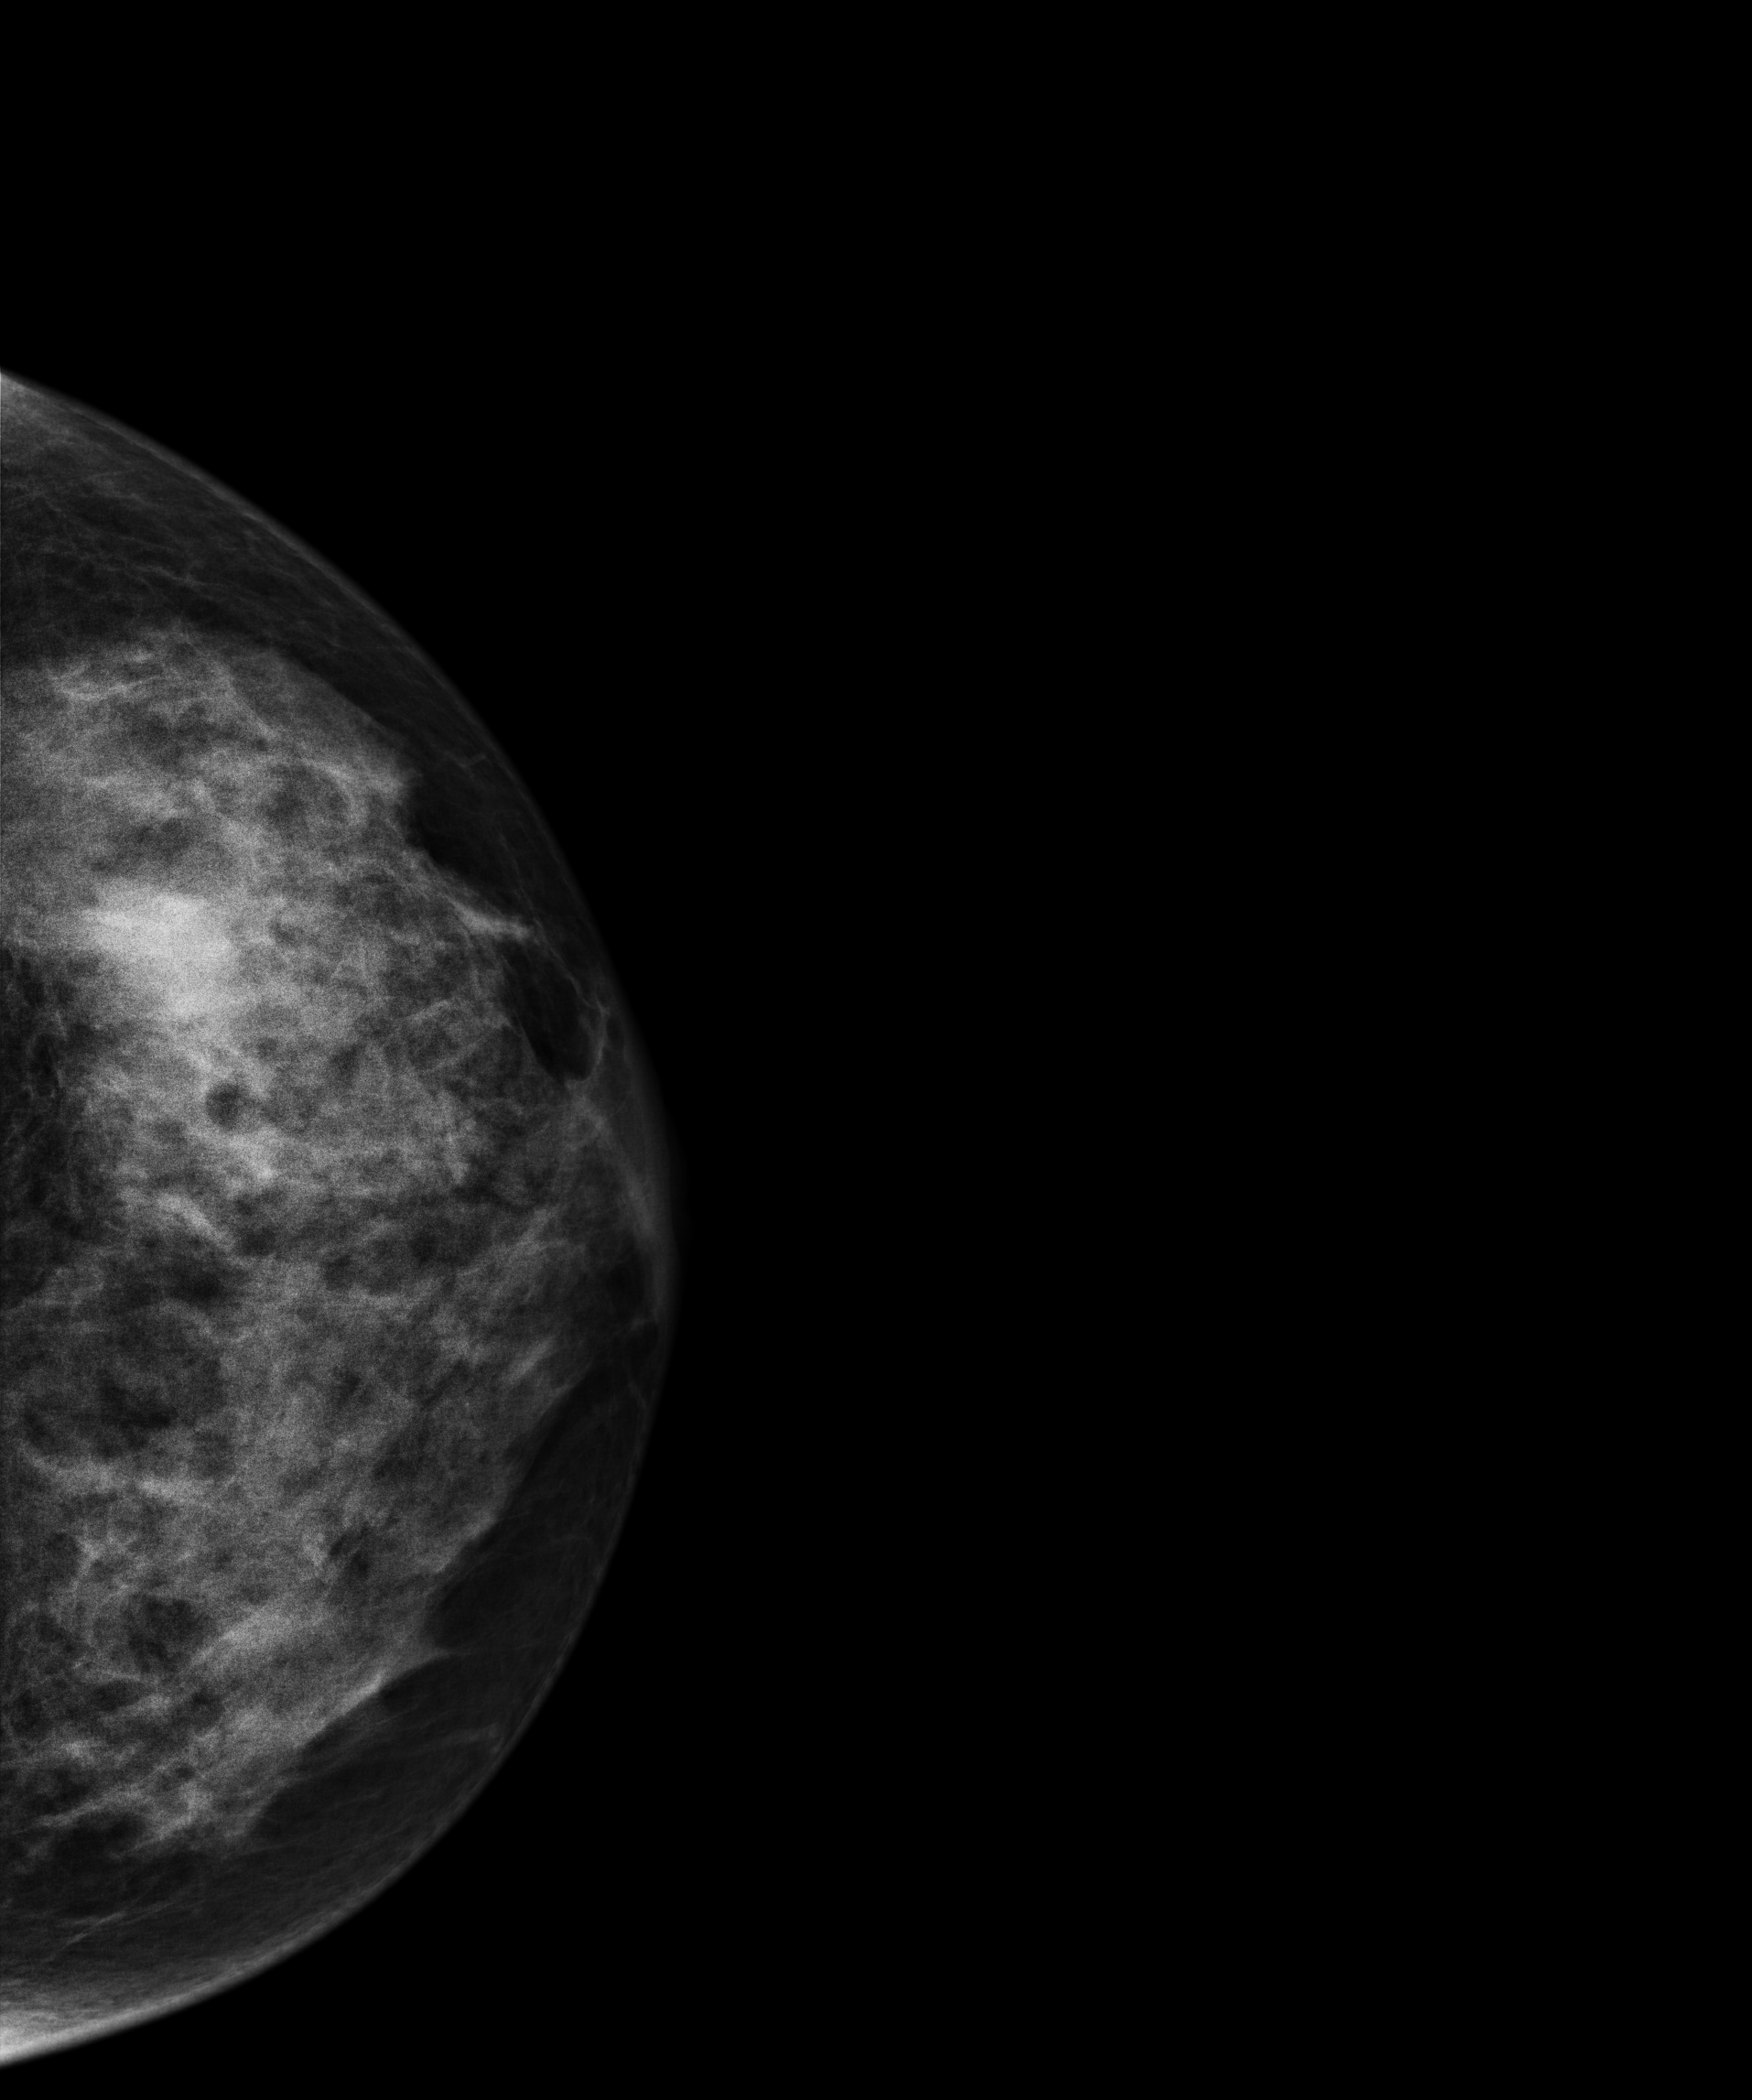
Mammogram — left cranio-caudal. 37 y/o patient.
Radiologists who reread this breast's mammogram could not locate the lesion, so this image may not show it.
This breast has a mass, biopsy-proven benign.